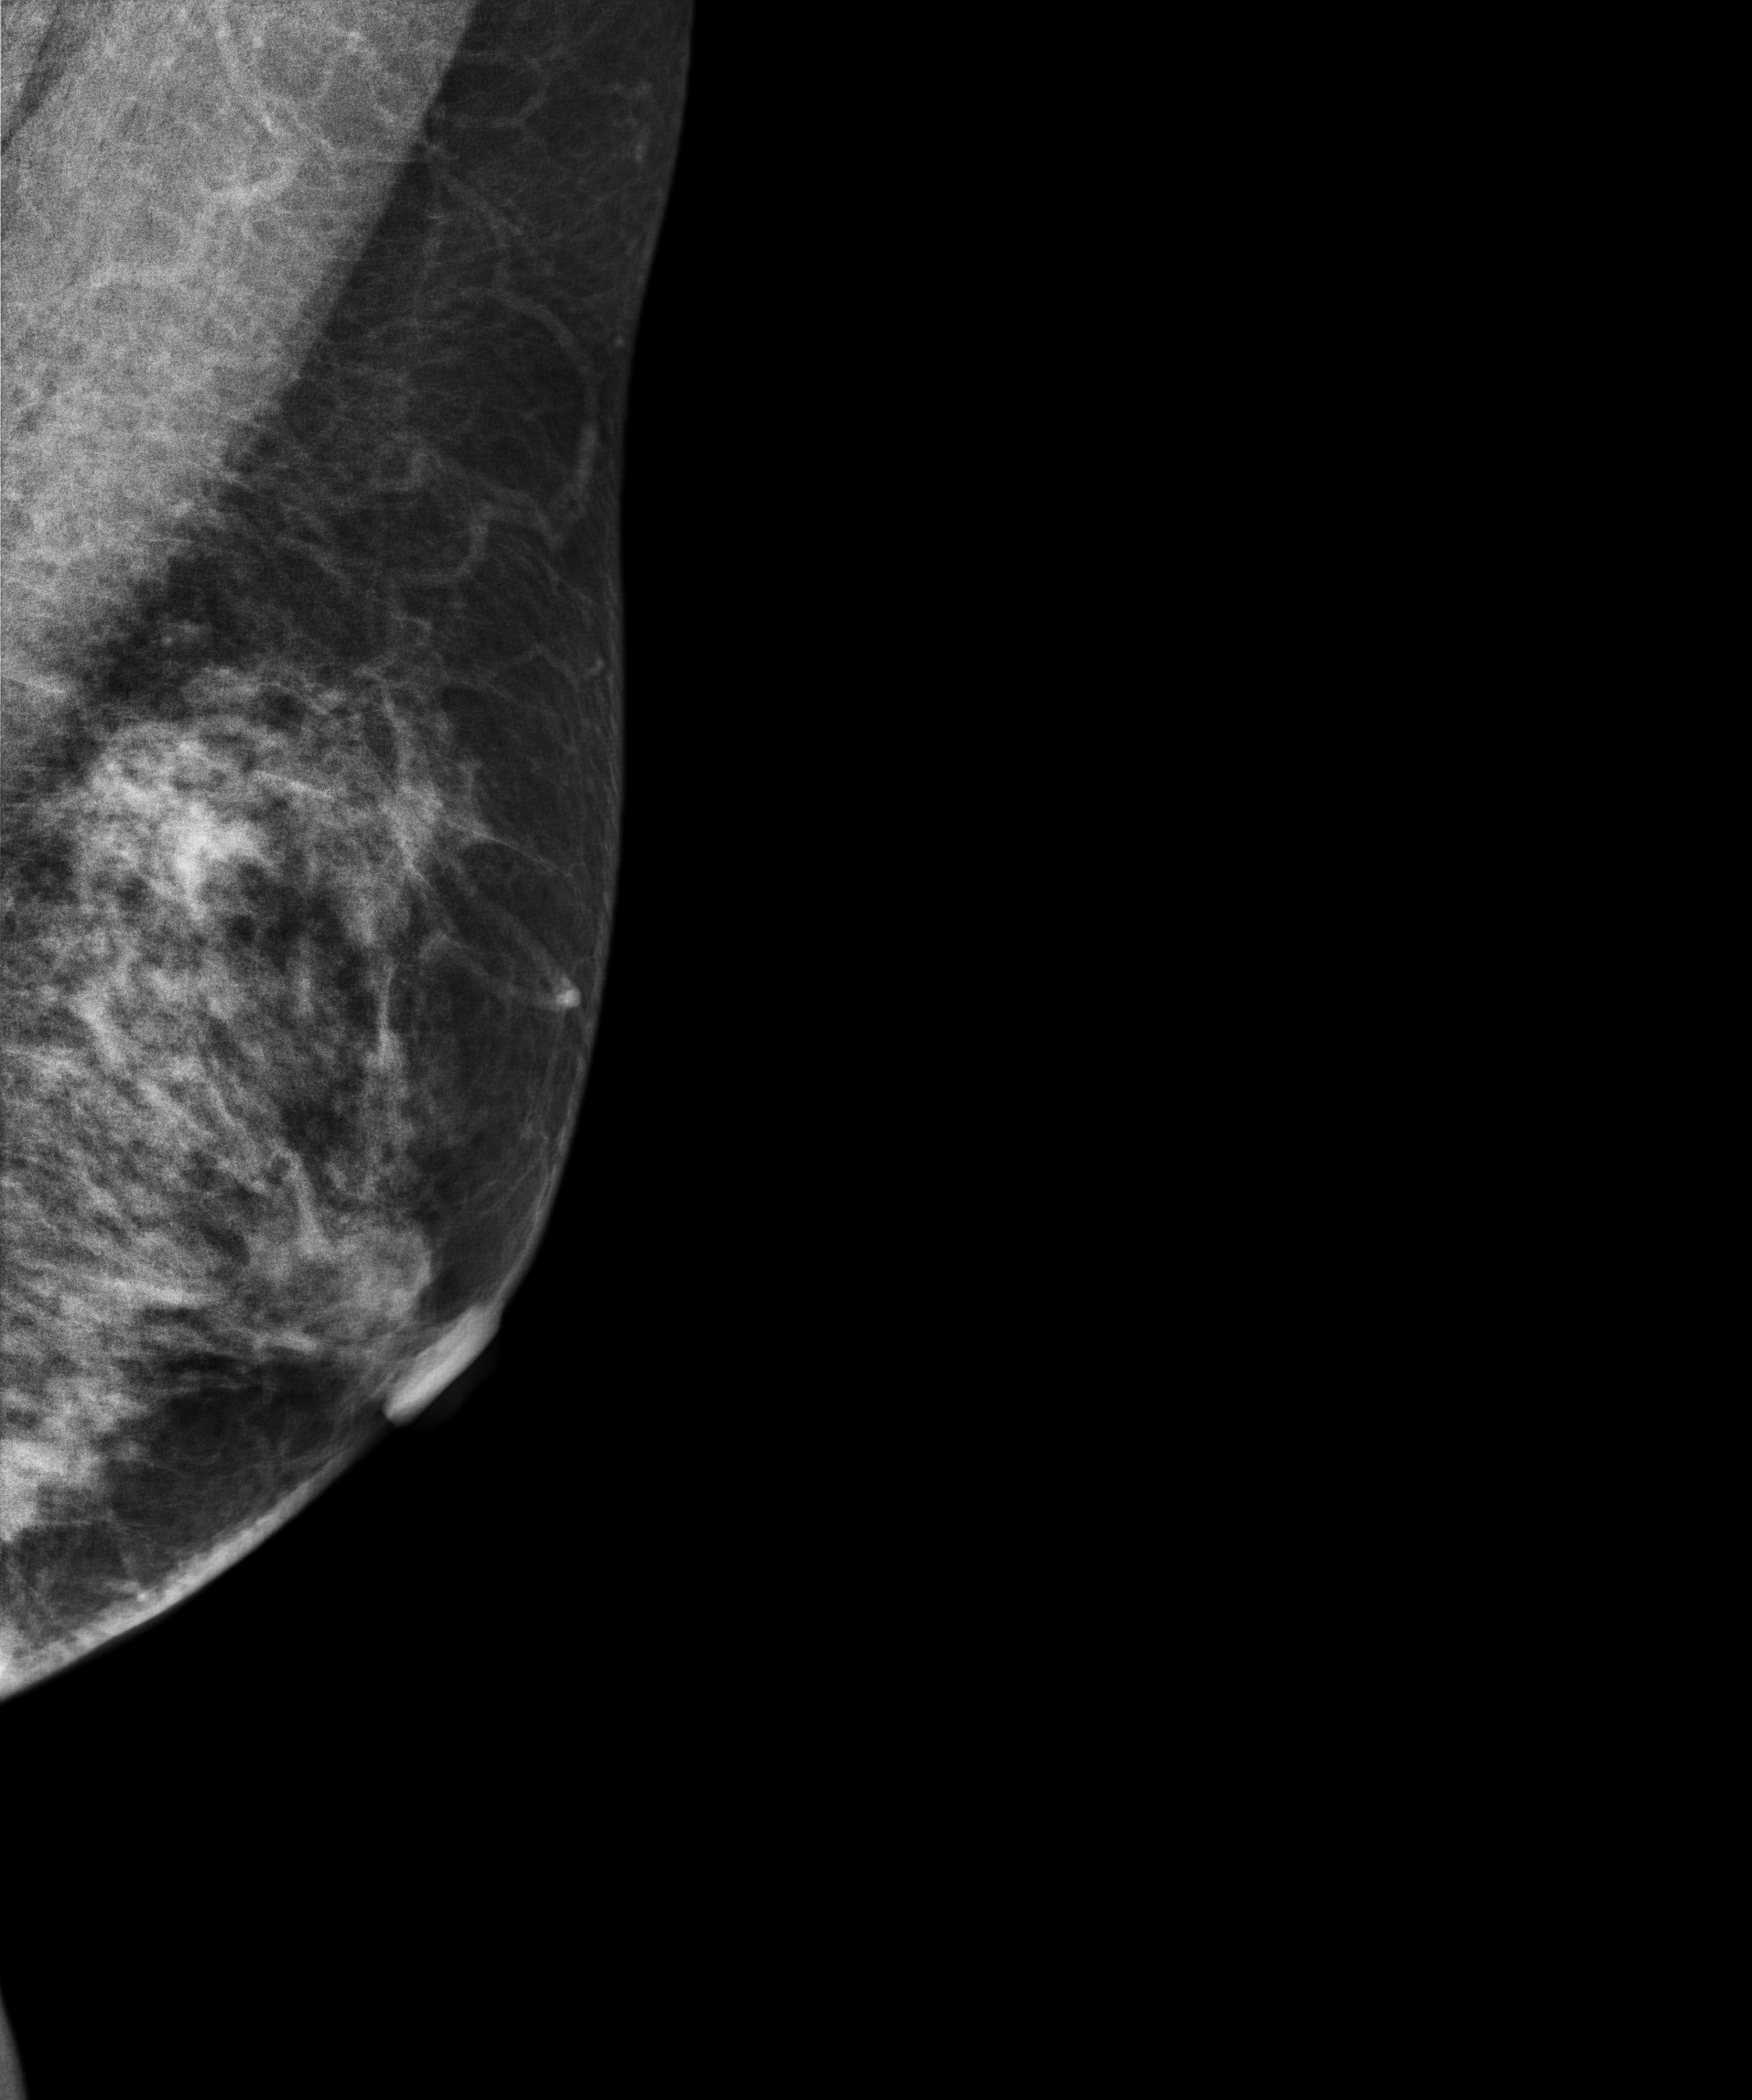
MLO mammogram of the left breast. 50 y/o patient.
This breast has a mass, biopsy-confirmed malignant. Molecular subtype: luminal B.